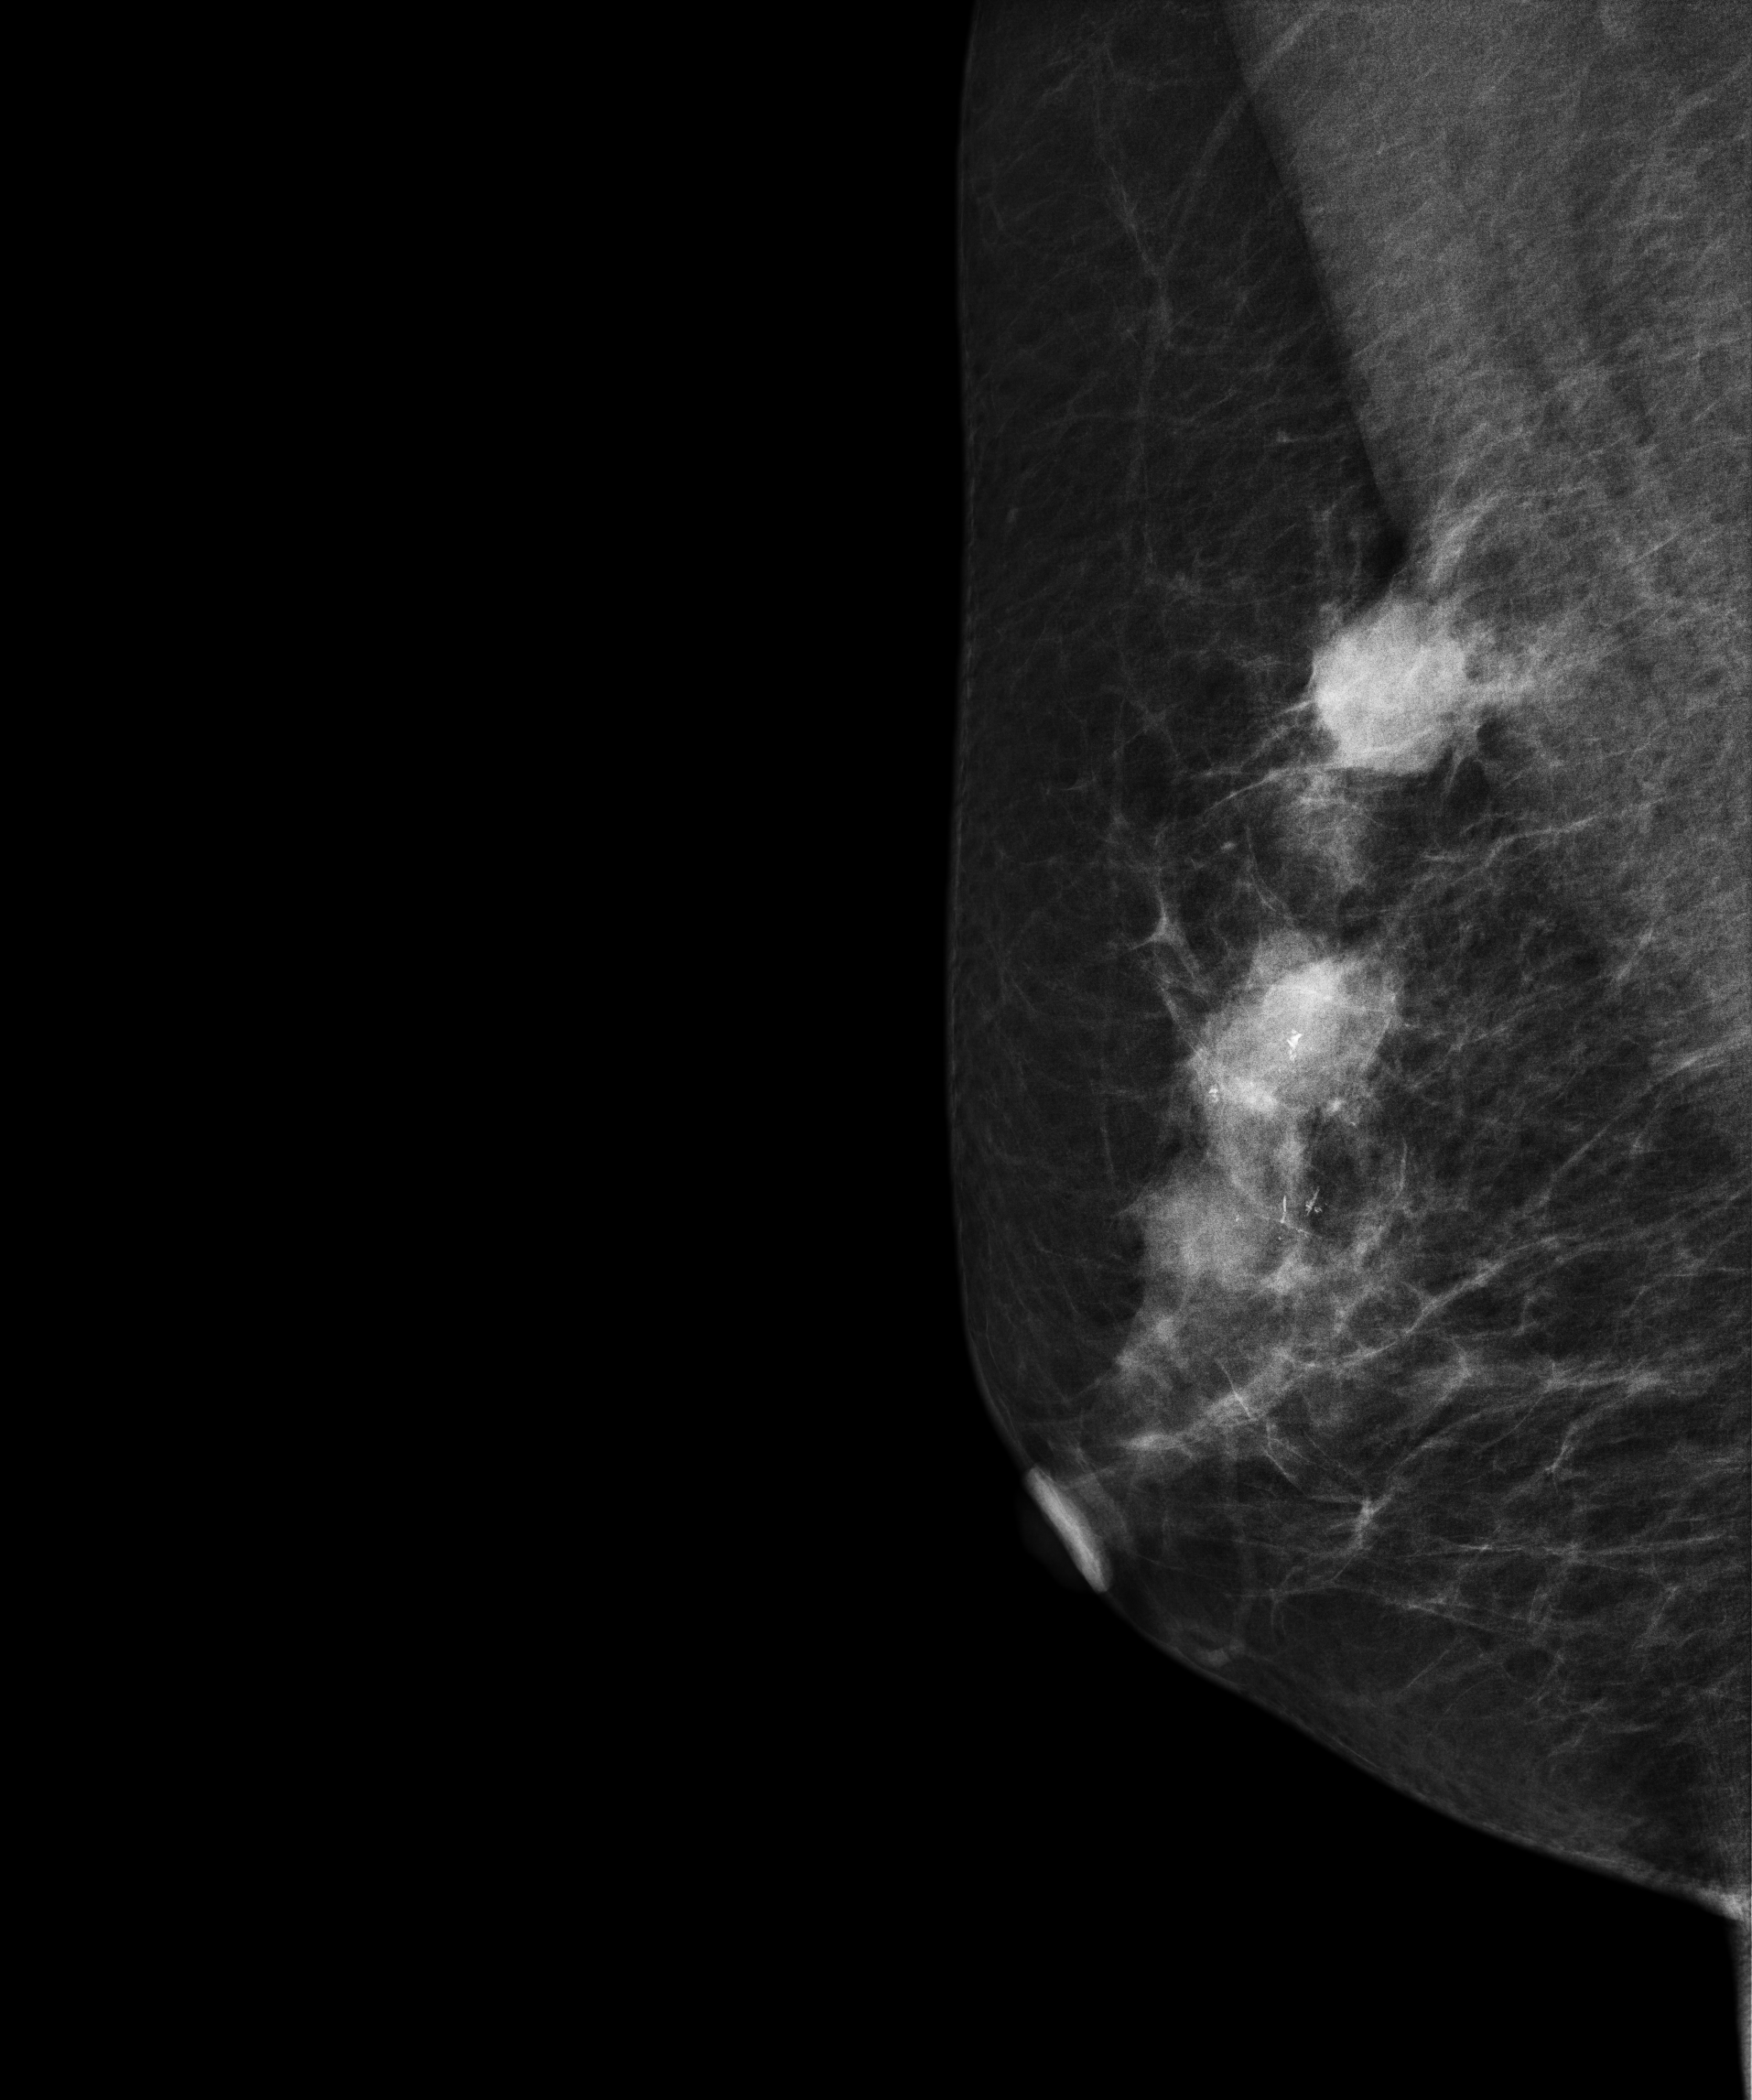
Mammogram — right medio-lateral oblique. 63-year-old patient.
This breast has a mass and calcifications, histologically confirmed malignant. Molecular subtype: HER2-enriched.